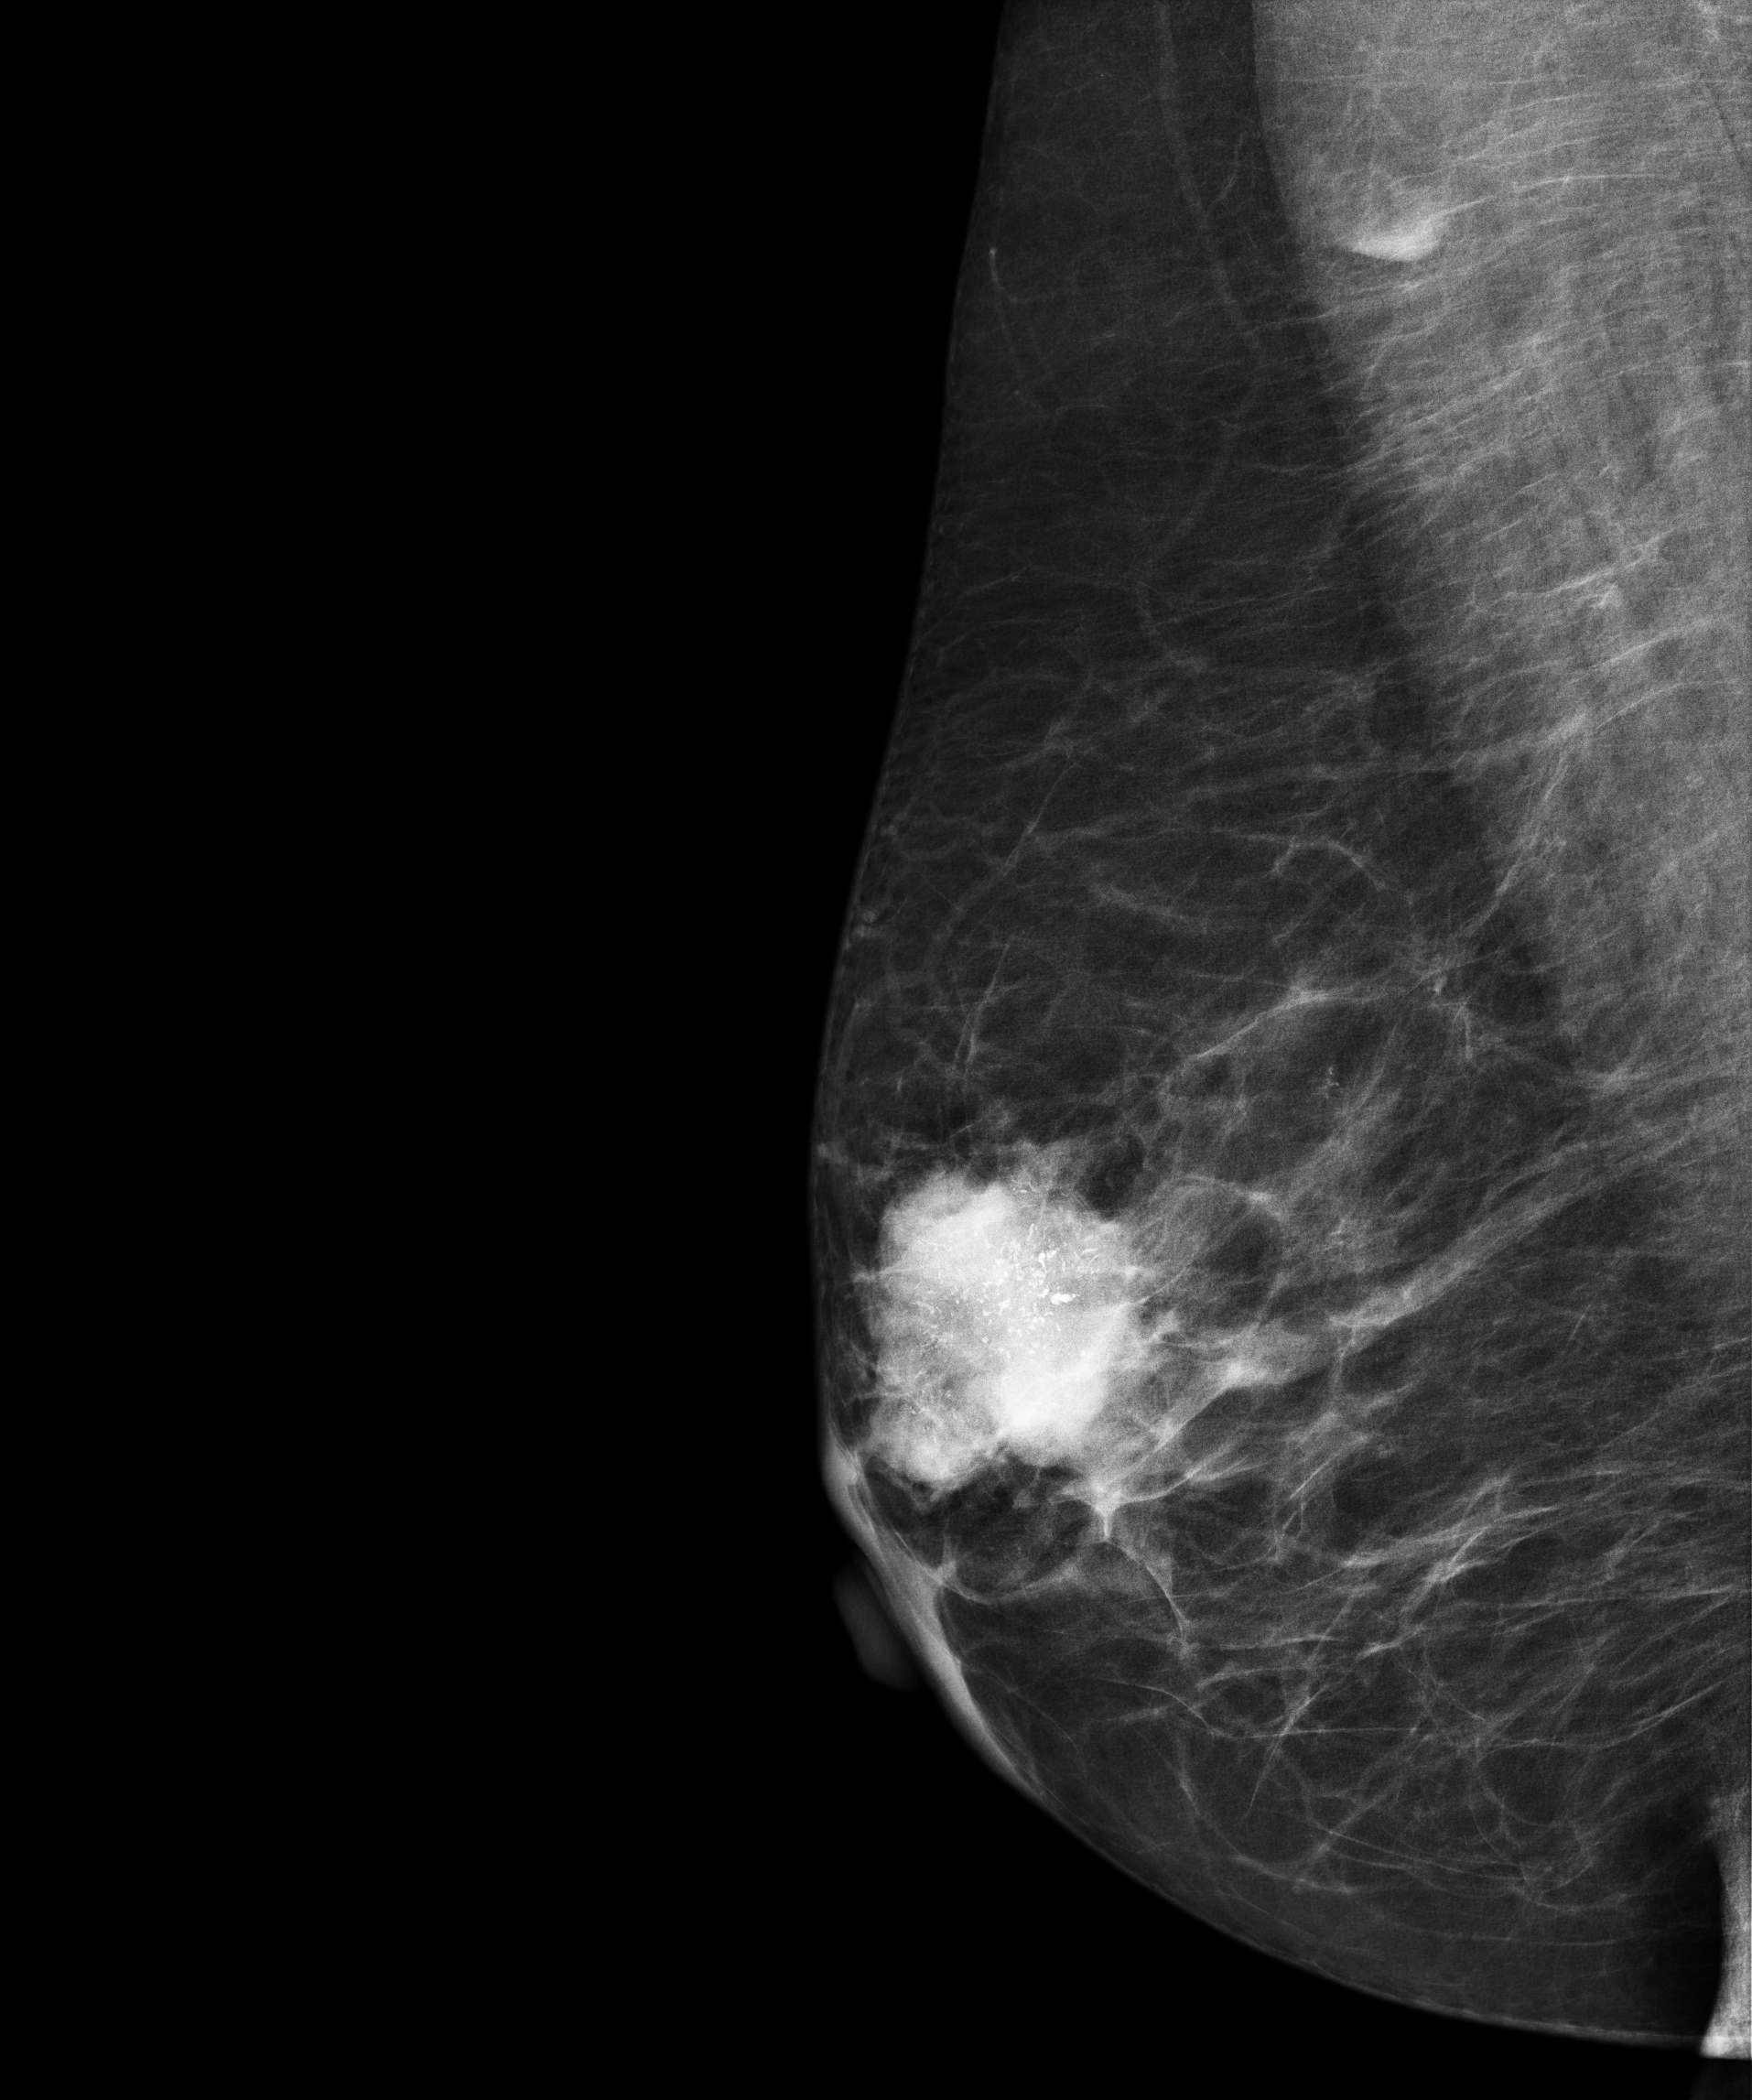
Mammogram, right breast, medio-lateral oblique view. 69 y/o patient.
This breast has a mass and calcifications, biopsy-confirmed malignant. Molecular subtype: HER2-enriched.